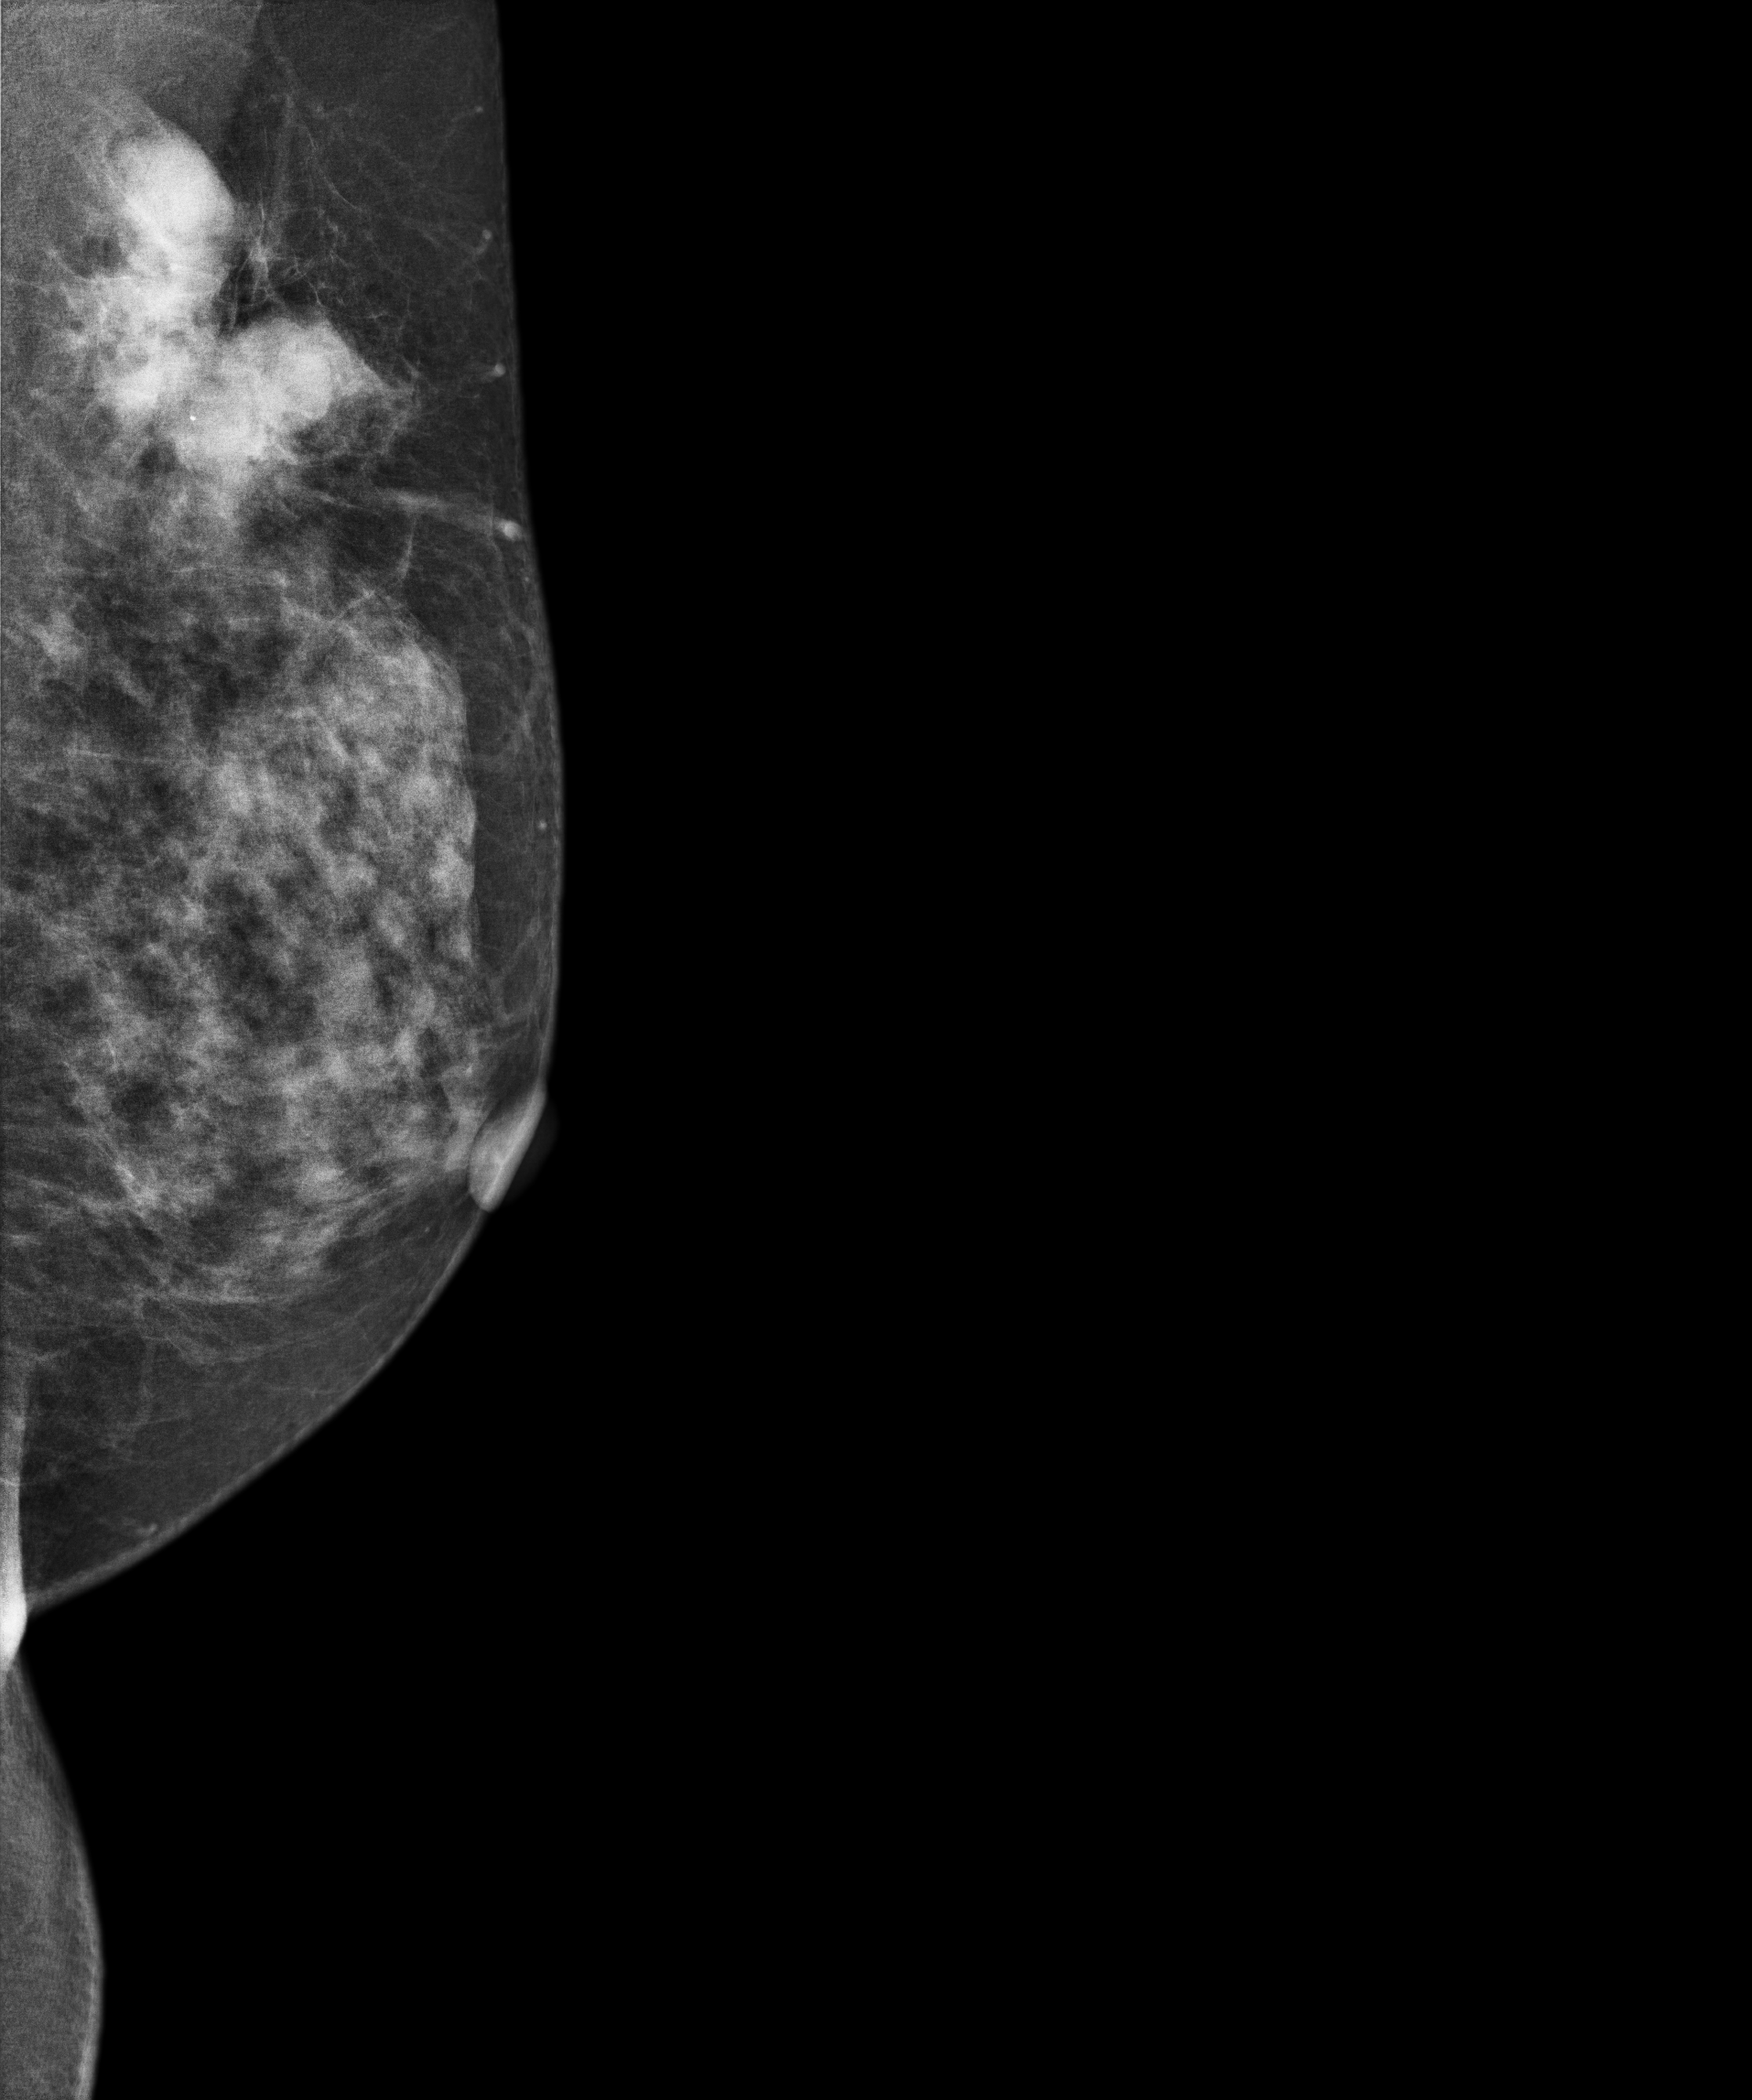
Digital mammography. Left breast, medio-lateral oblique projection. Patient age 60.
This breast has a mass, pathology-confirmed malignant. Molecular subtype: luminal B.